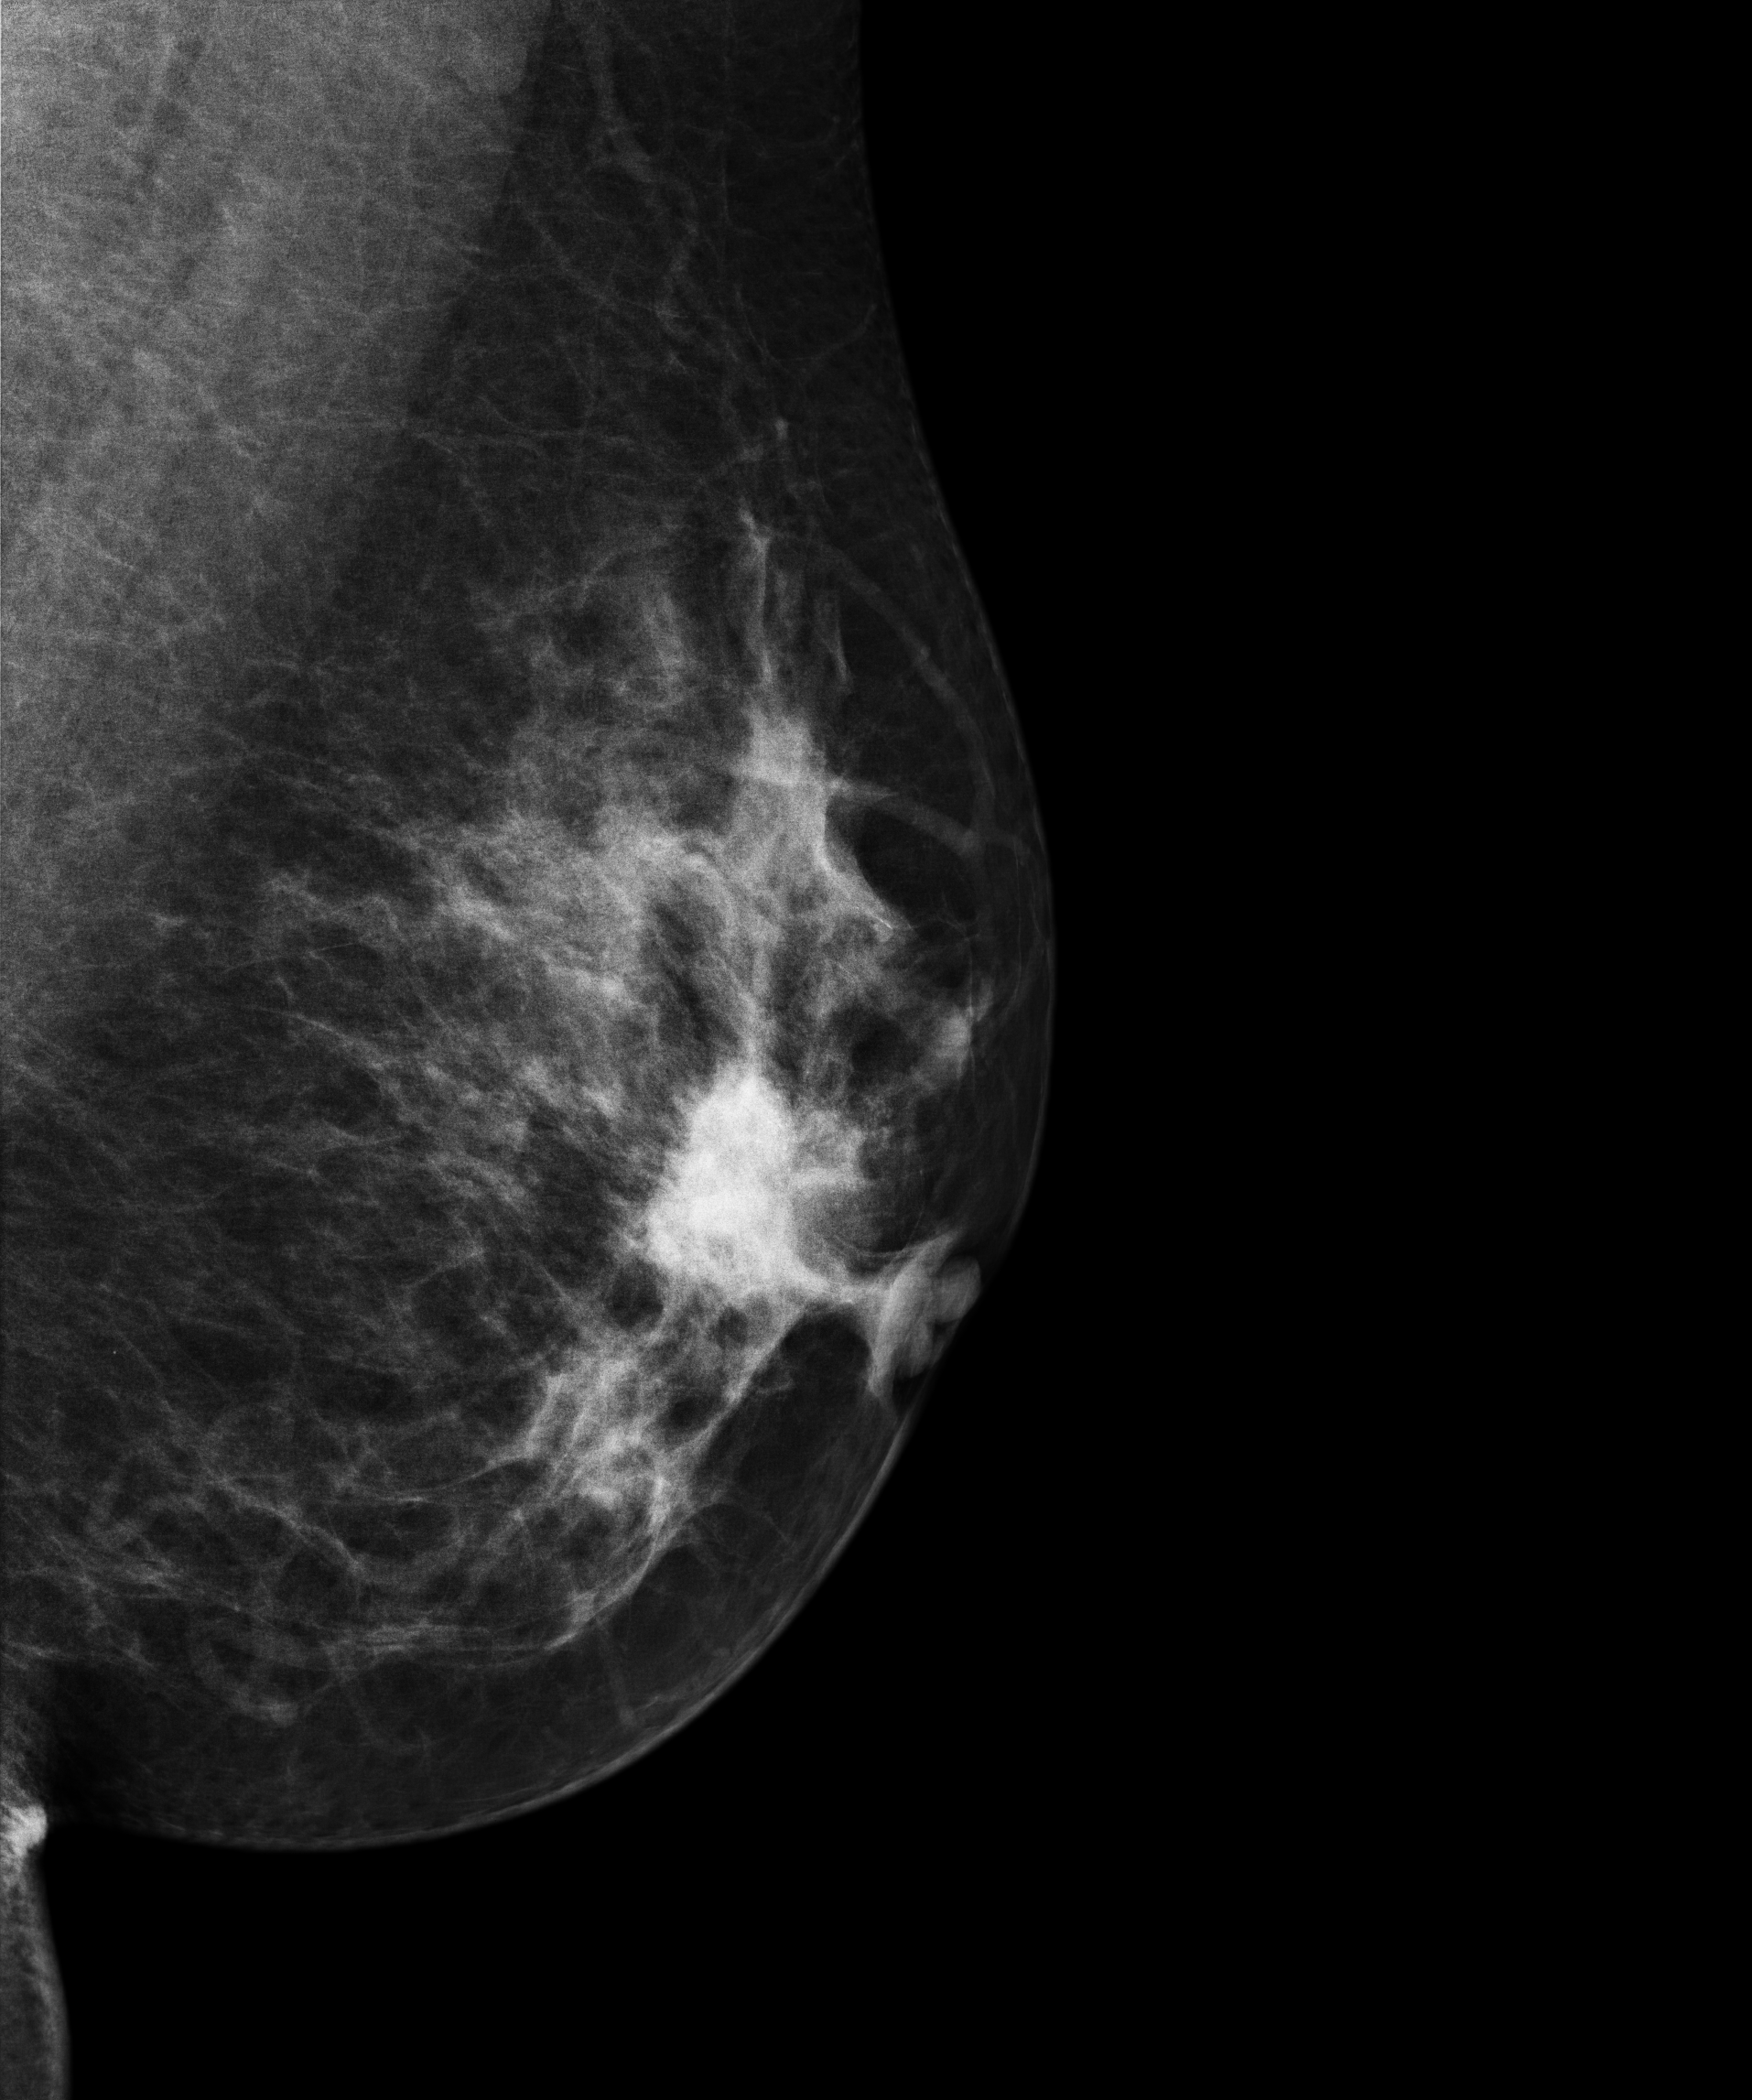
Left-breast mammogram, medio-lateral oblique. Patient age 48.
This breast has a mass and calcifications, histologically confirmed malignant.